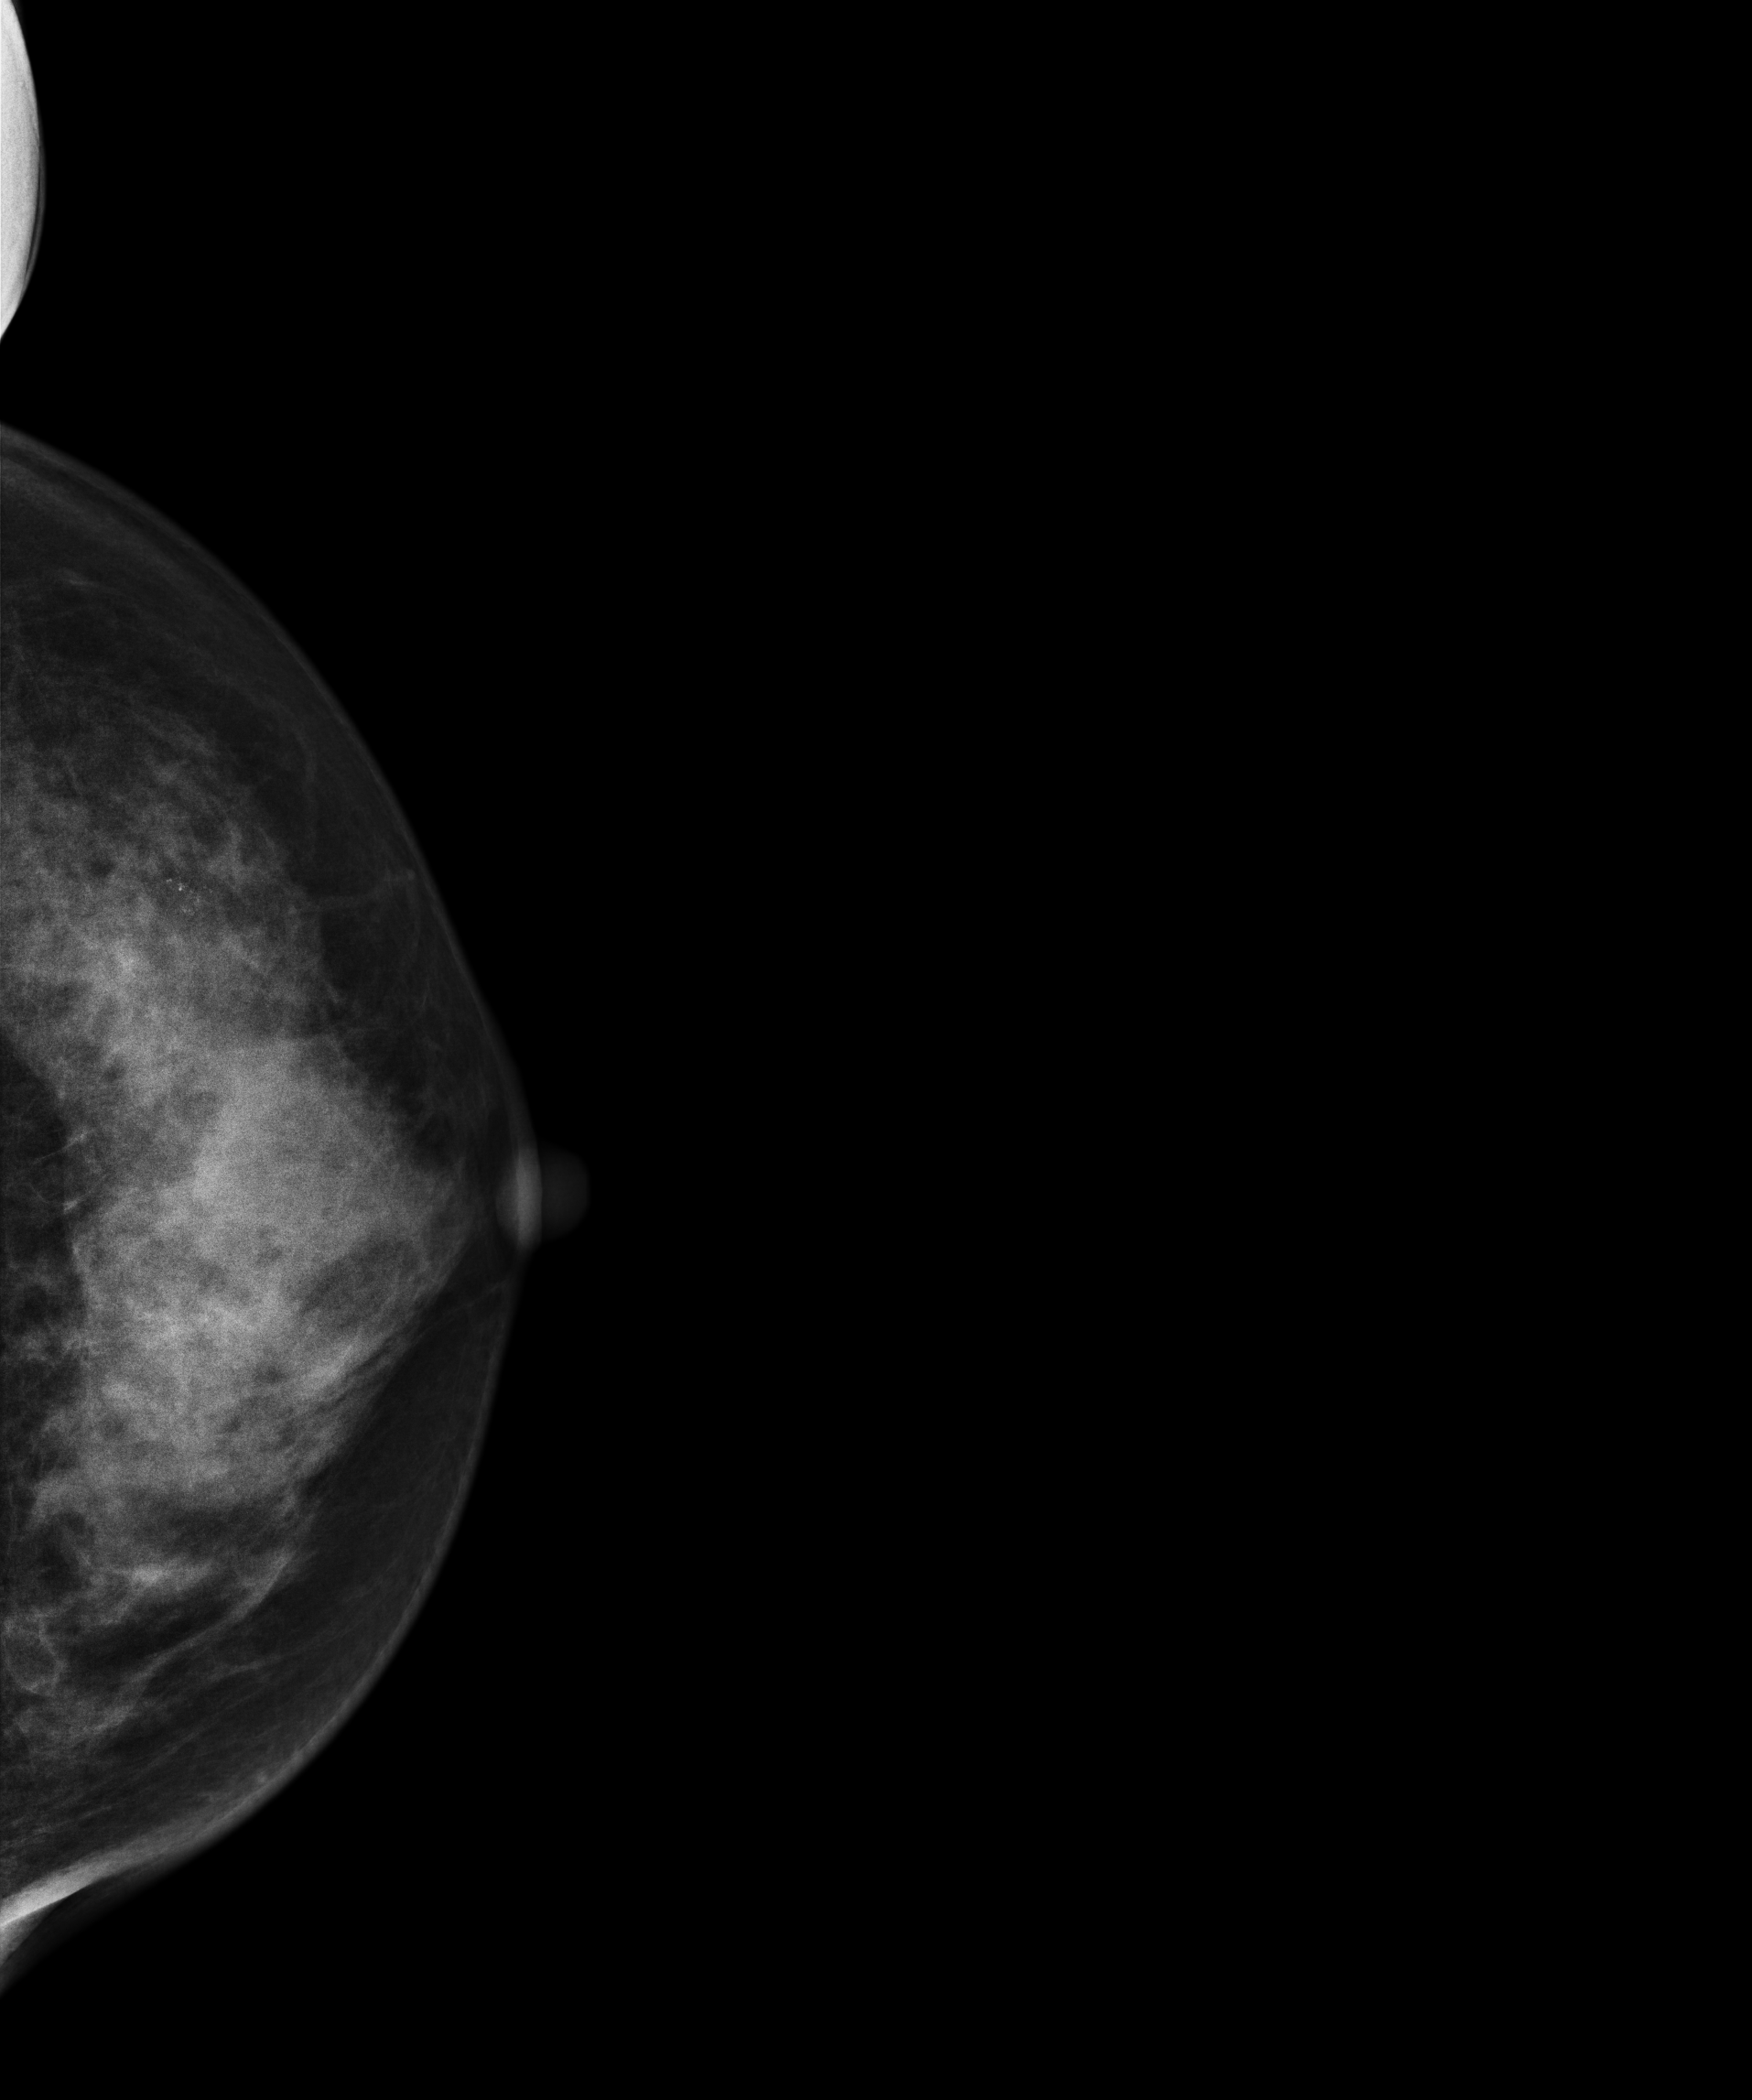
Cranio-caudal mammogram of the left breast. 44-year-old patient.
This breast has calcifications, histologically confirmed benign.